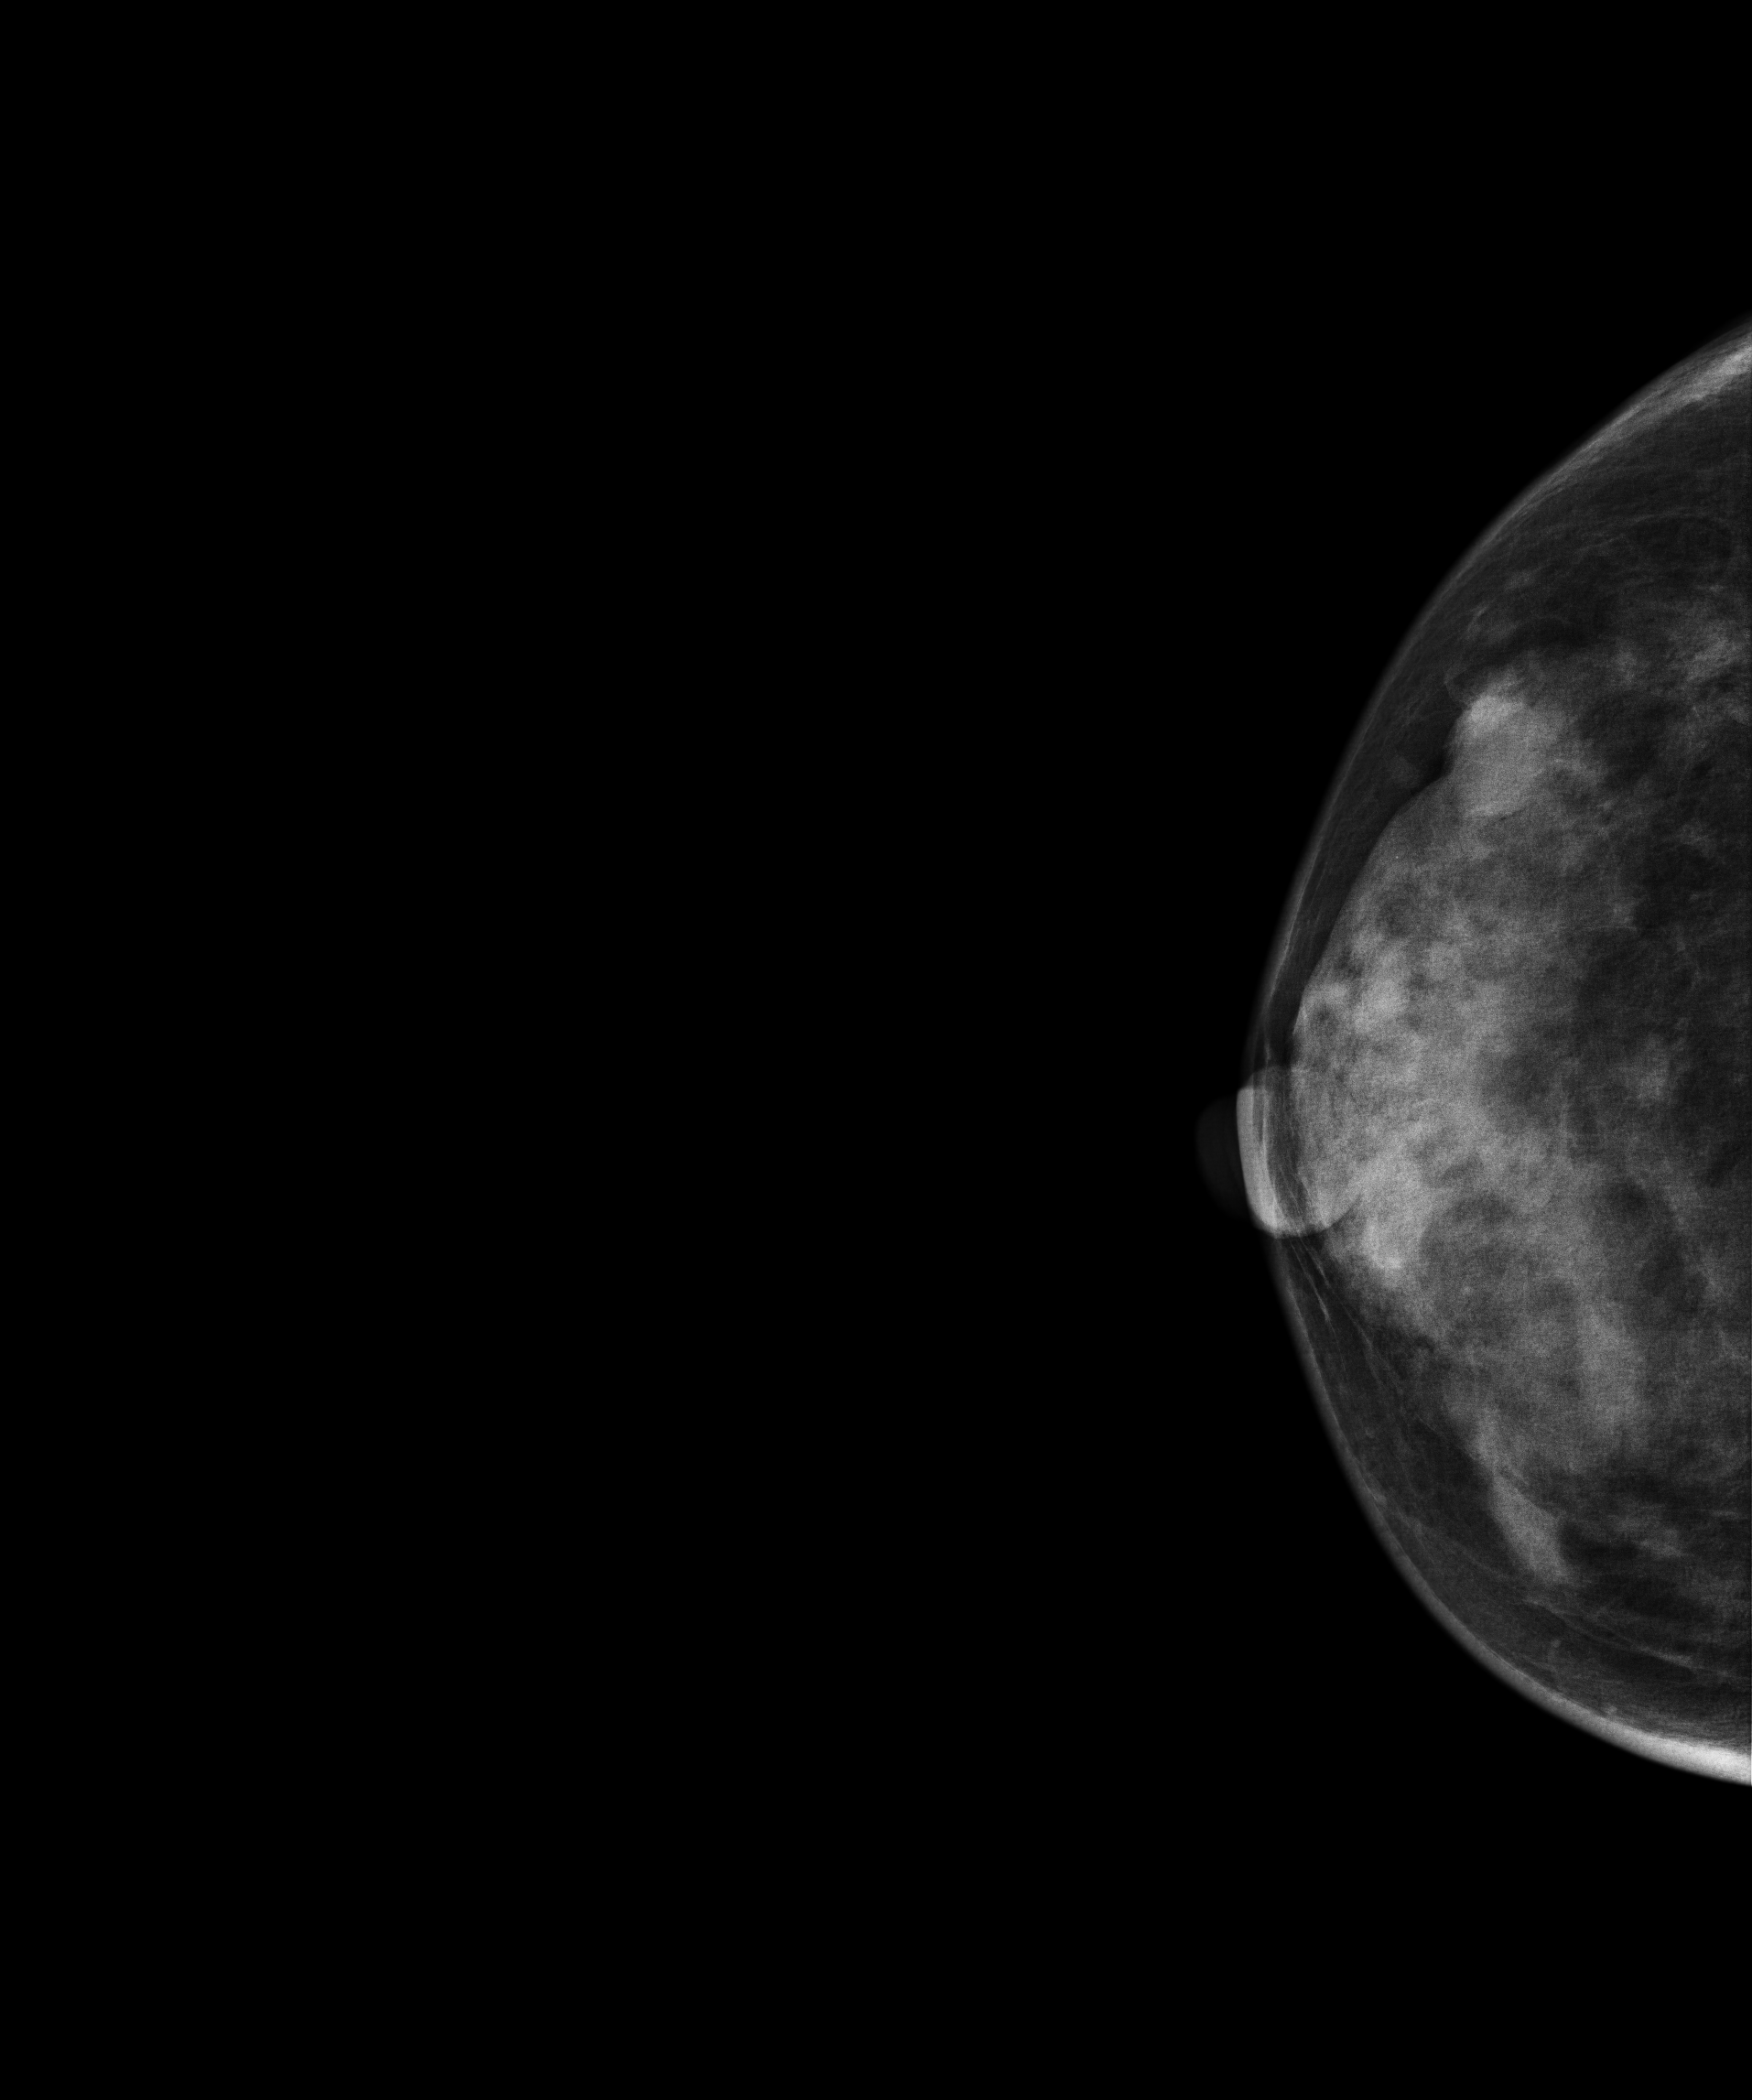
Mammogram — right cranio-caudal. Patient age 52.
This breast has a mass, pathology-confirmed benign.